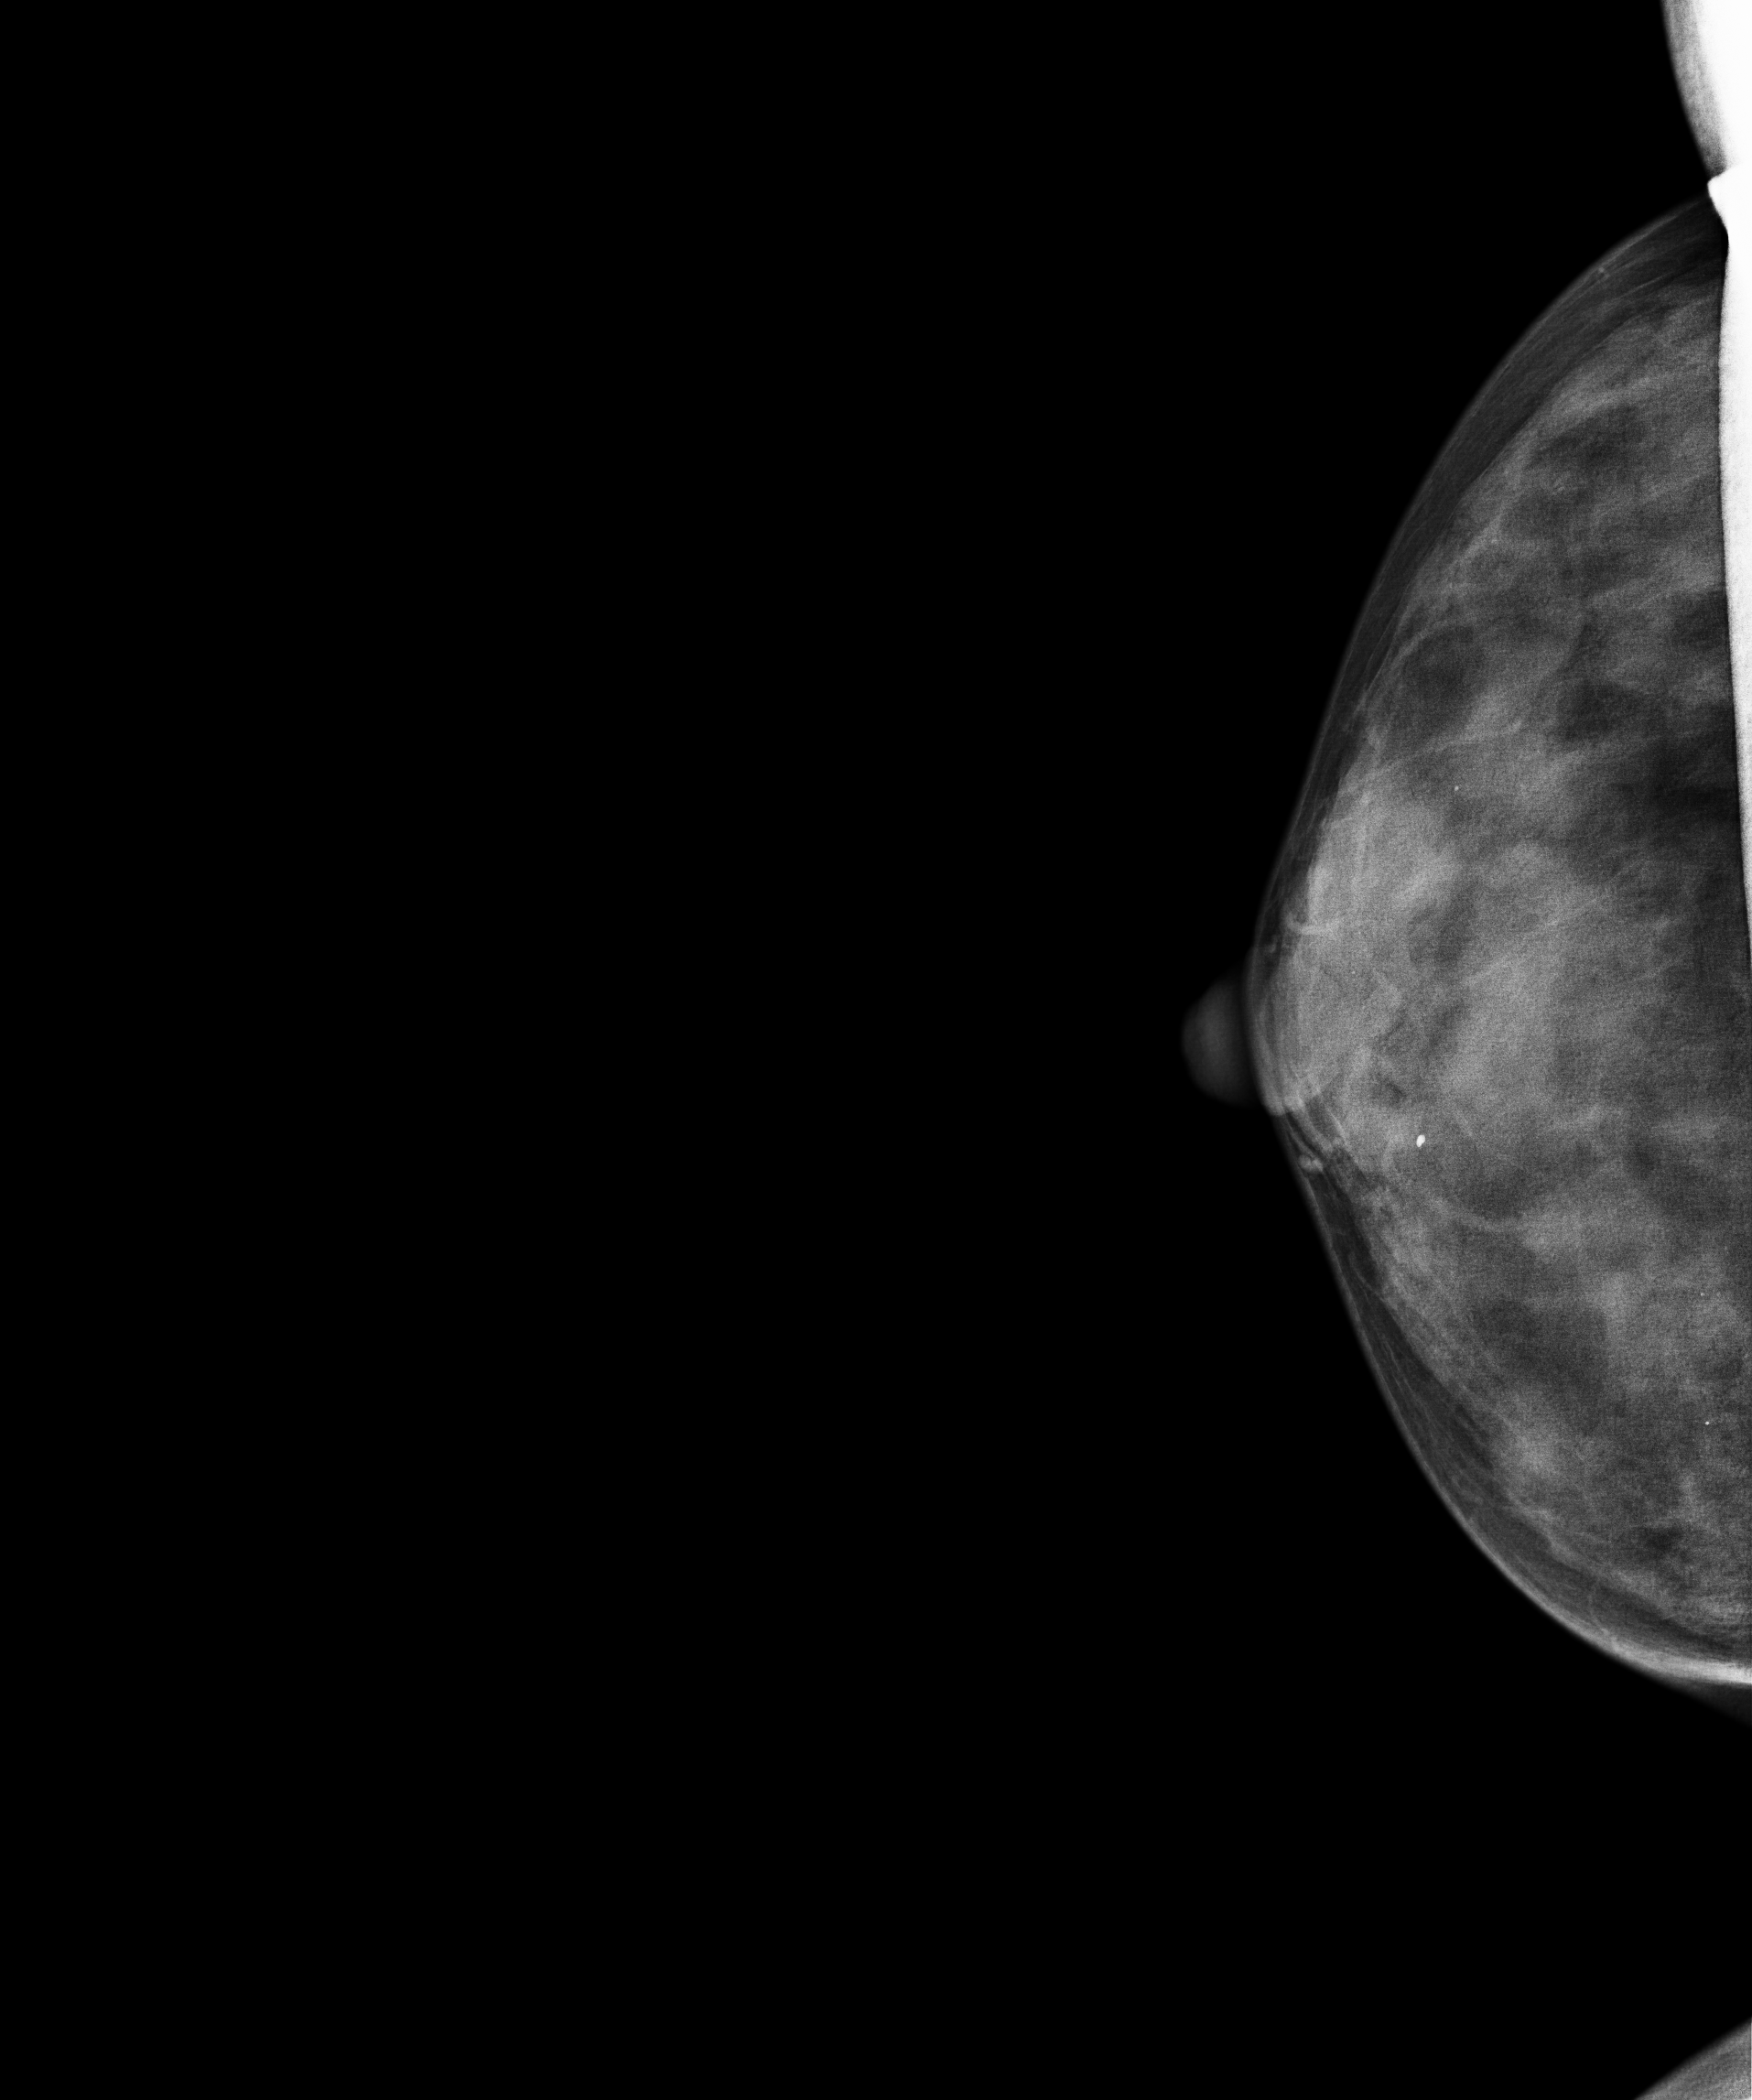
Mammogram — right CC. 48 y/o patient.
Contralateral breast — no documented abnormality on this side.